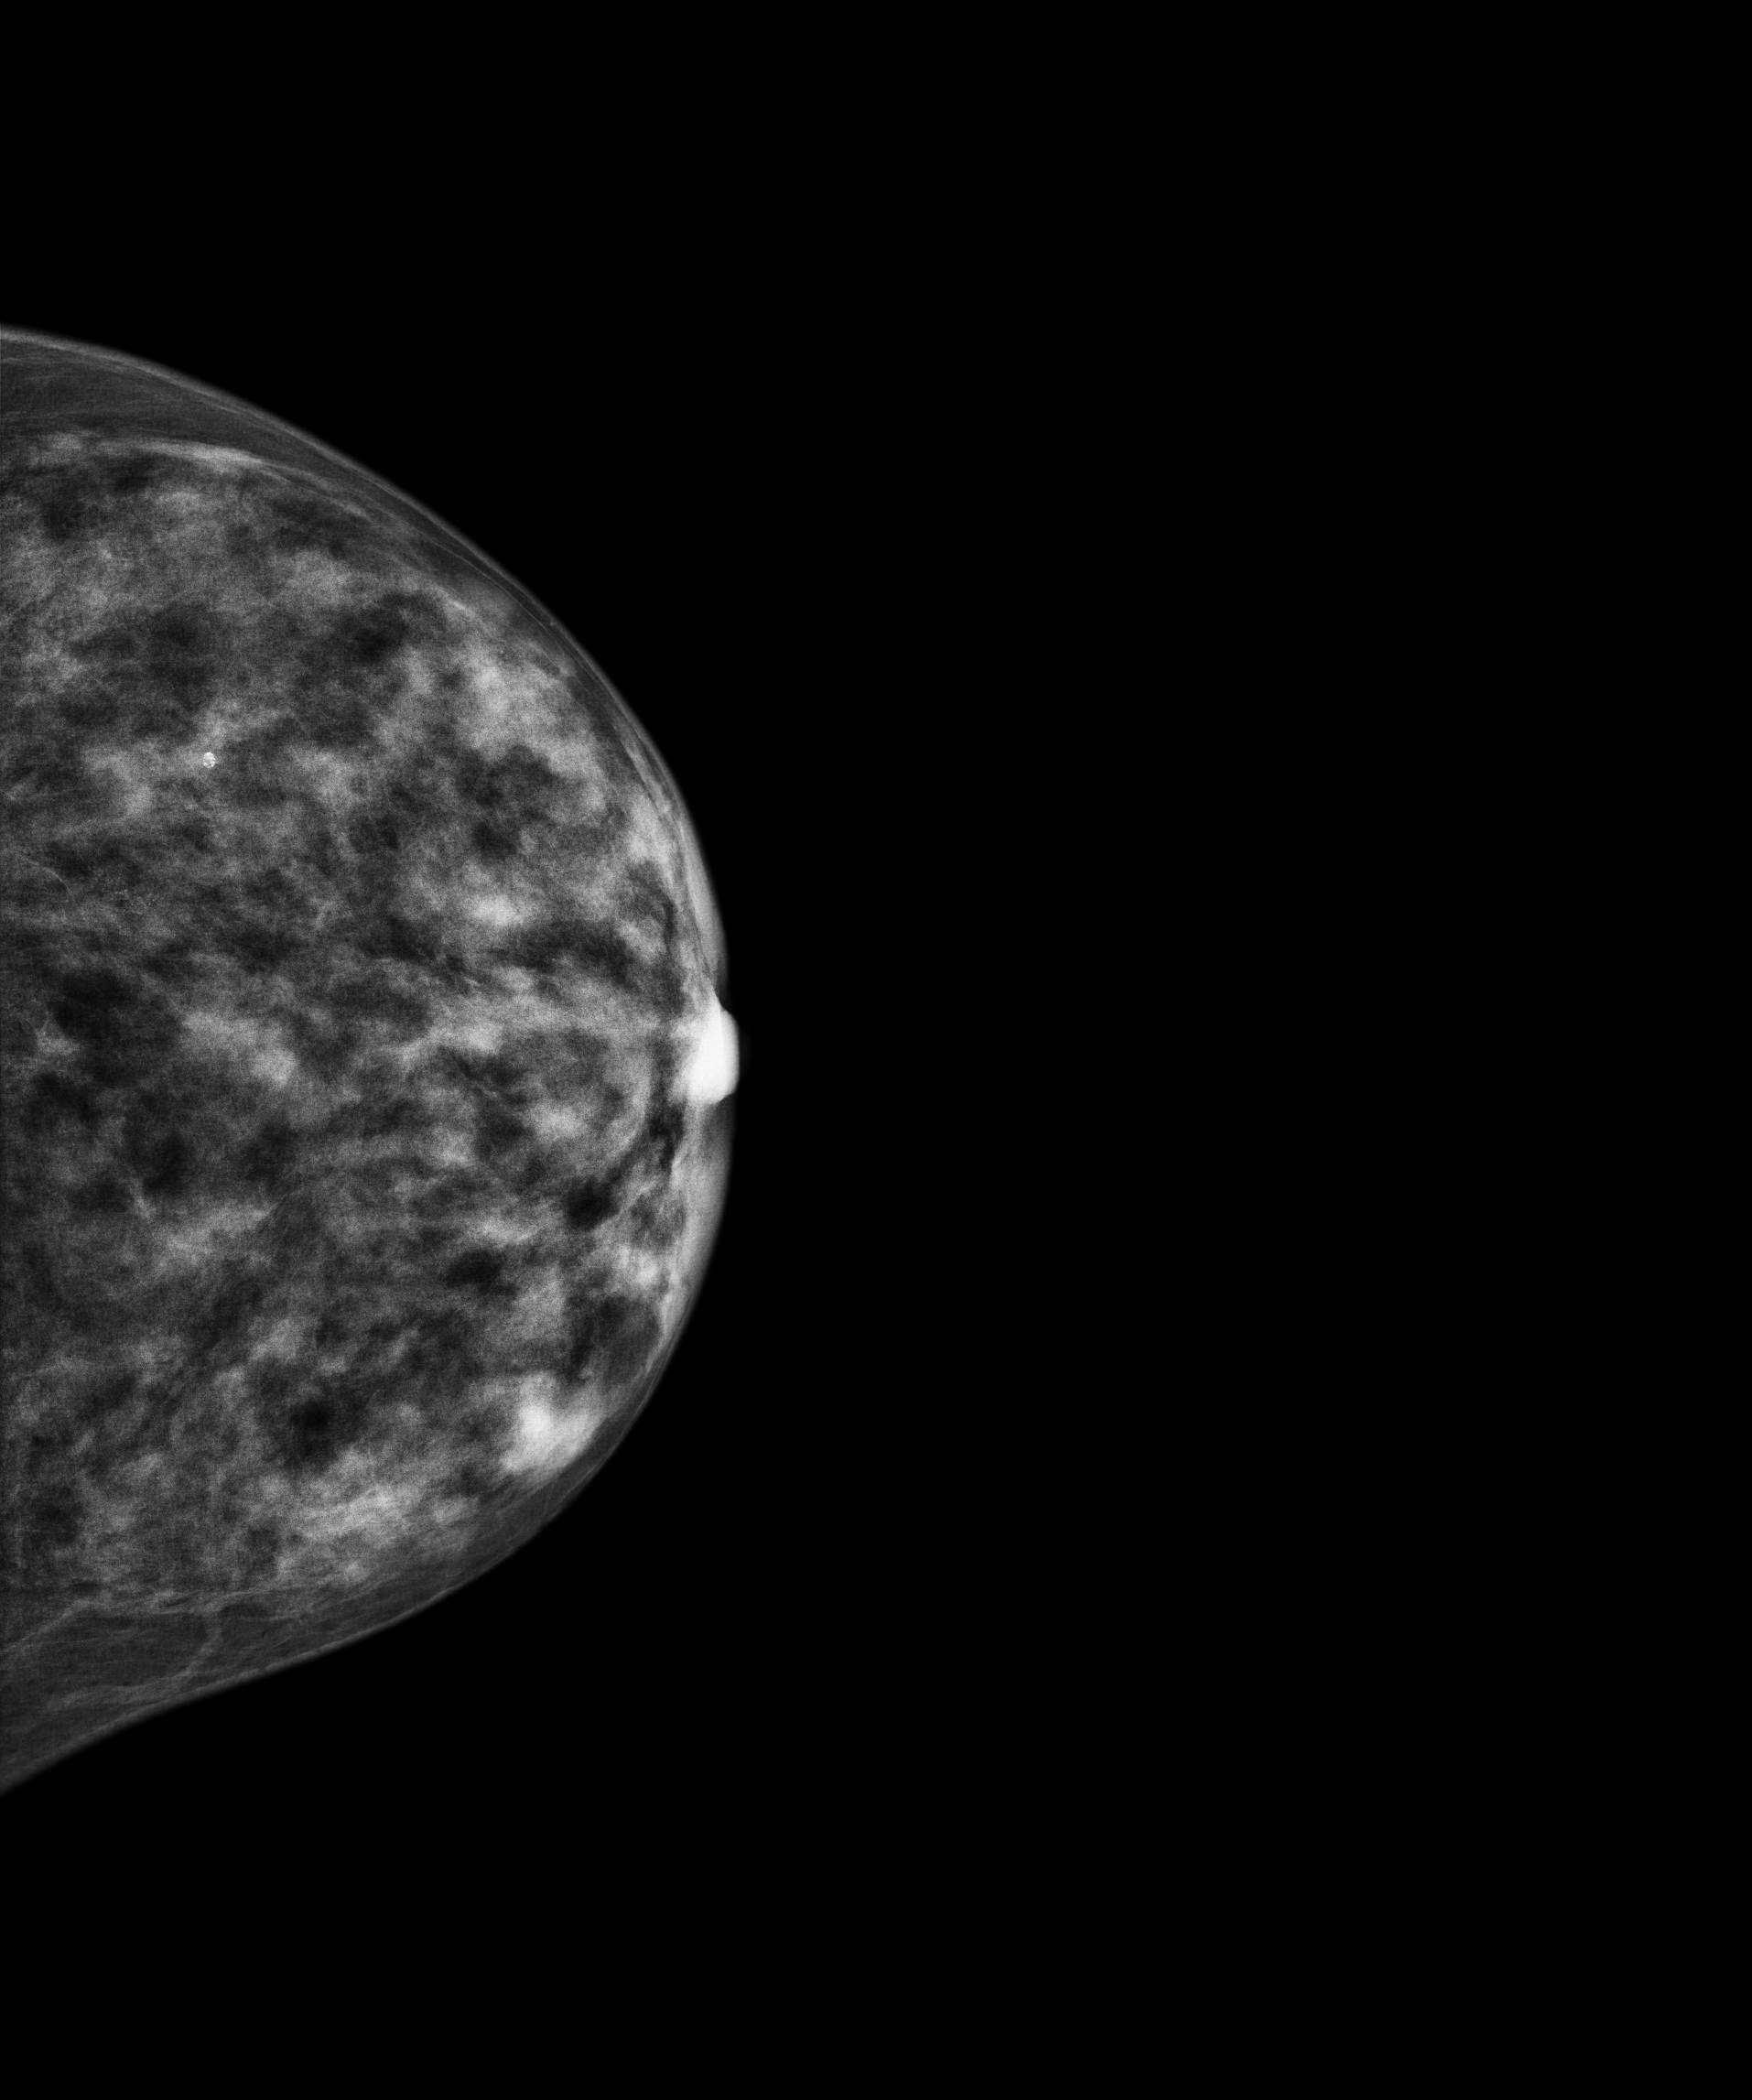
Digital mammography. Left breast, cranio-caudal projection. Patient age 49.
This breast has calcifications, biopsy-proven benign.